Right-breast mammogram, cranio-caudal. 44-year-old patient.
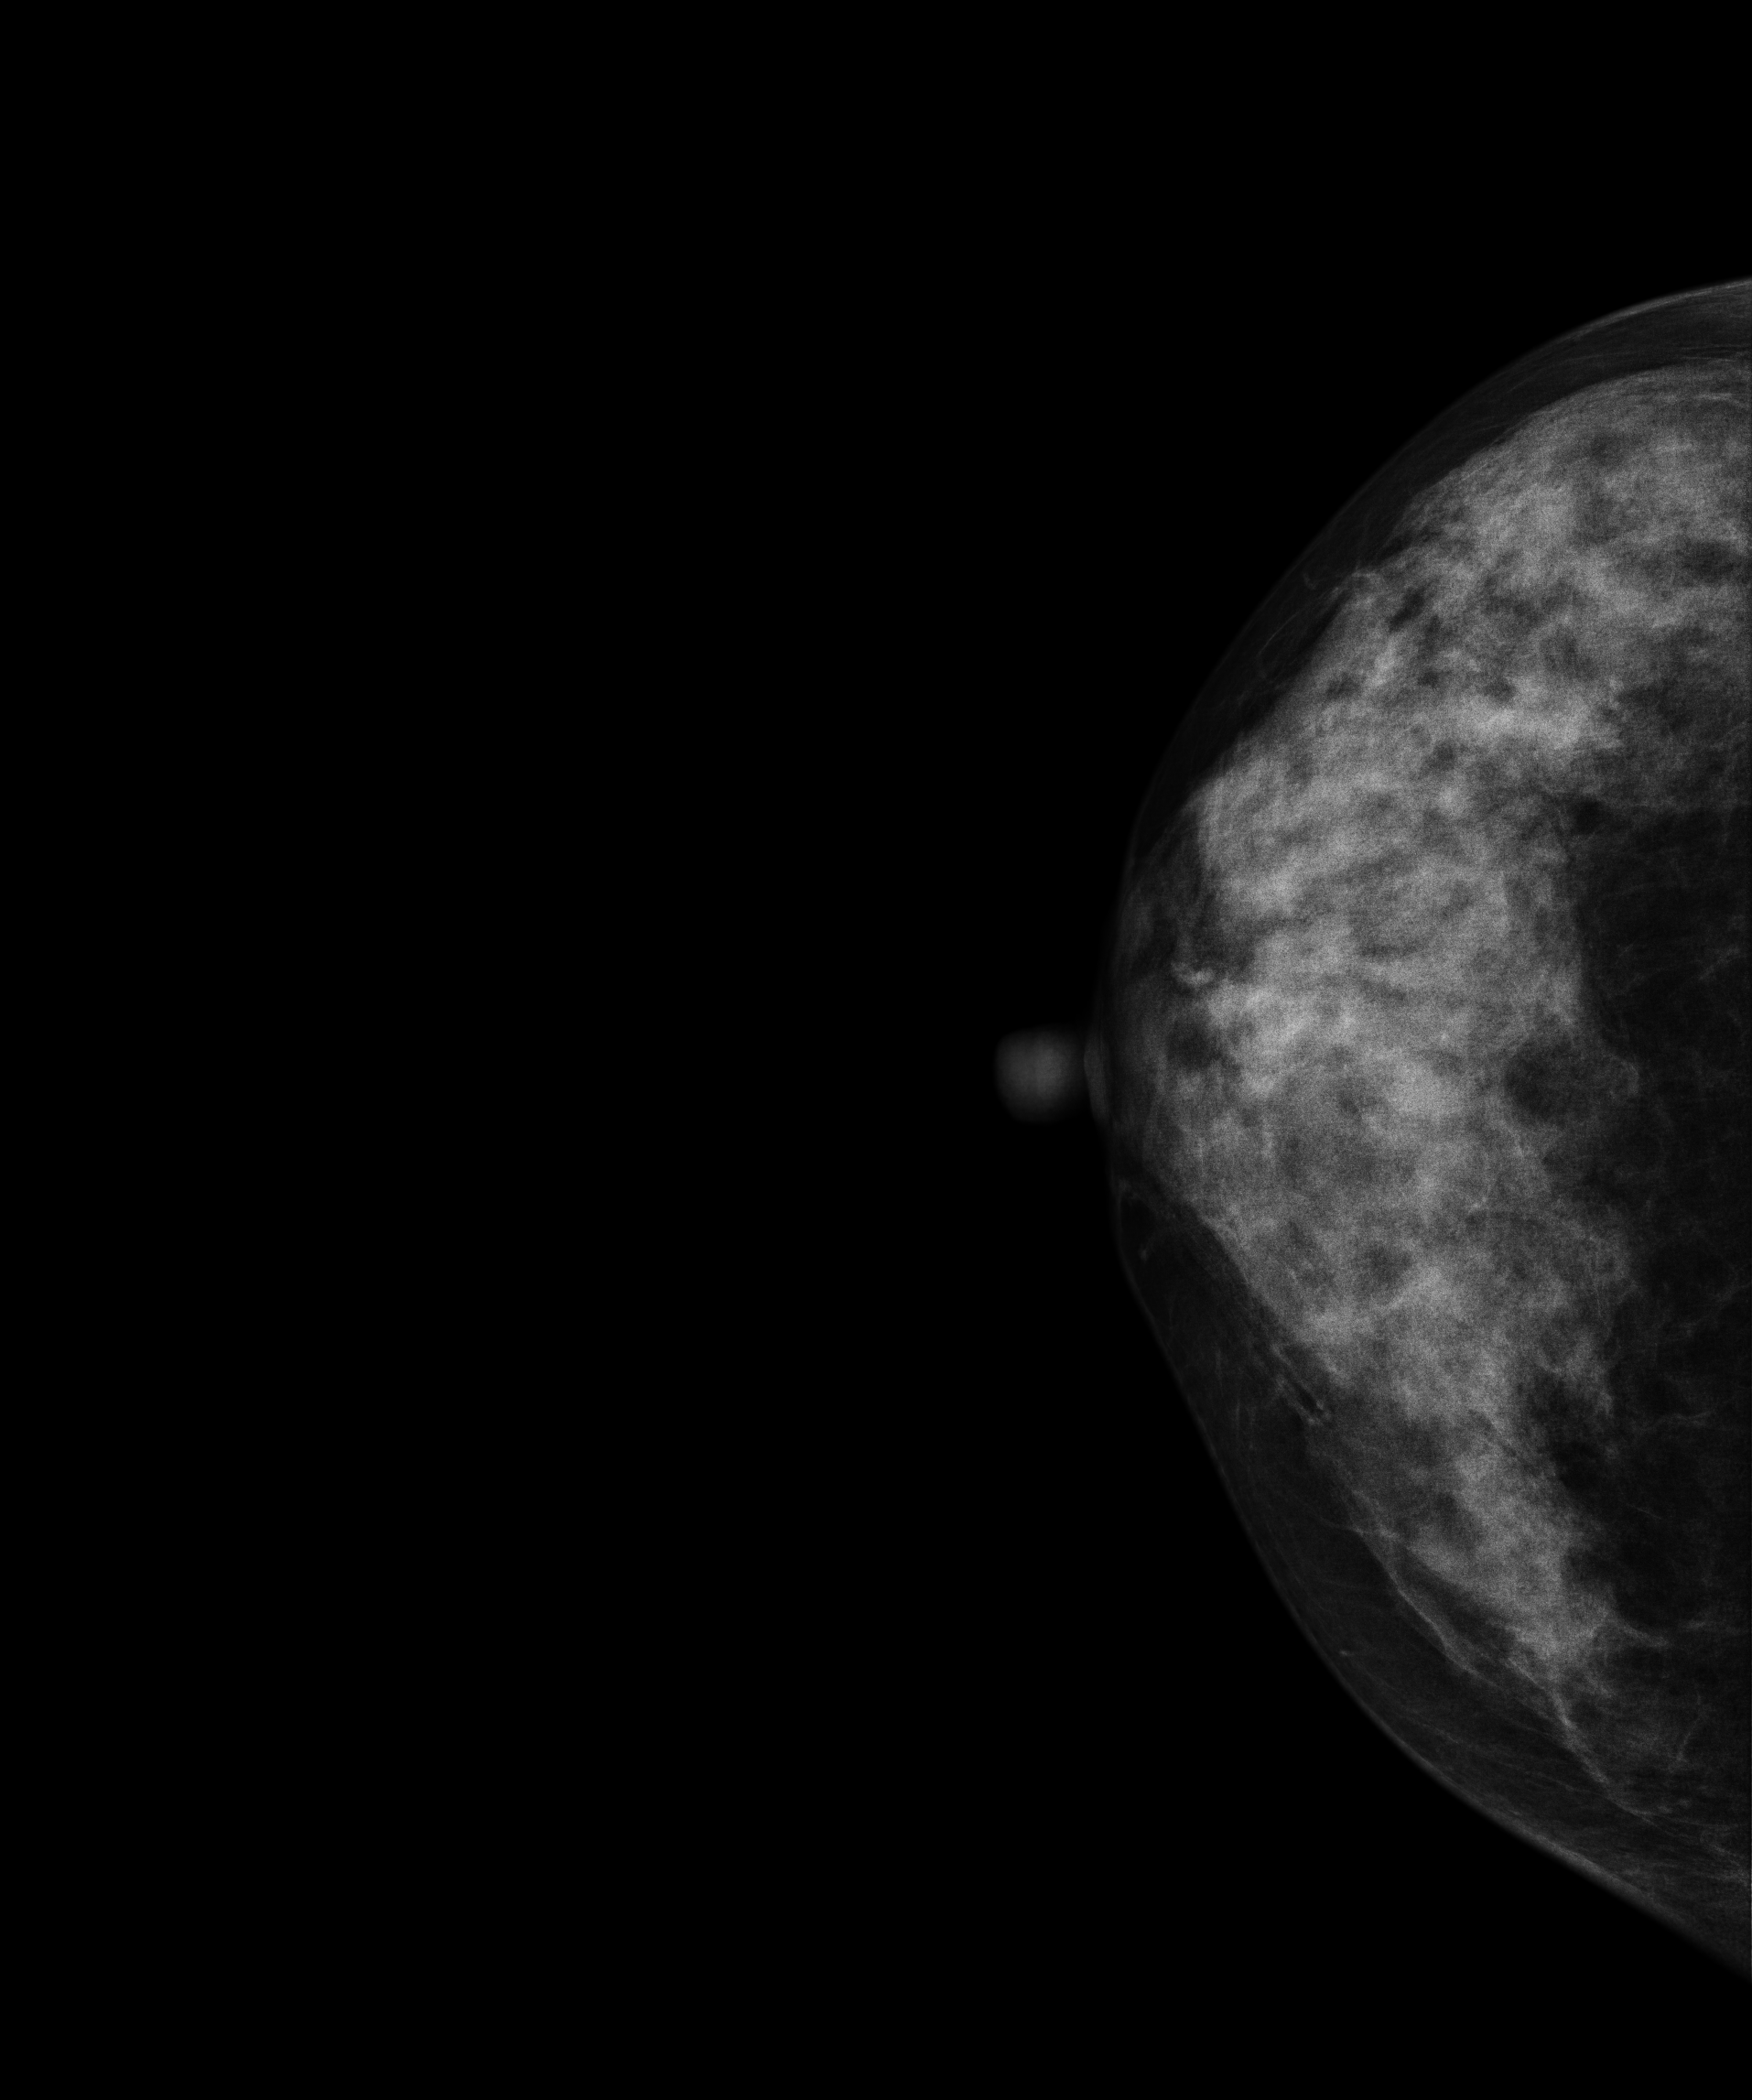
Contralateral breast — no documented abnormality on this side.